Digital mammography. Left breast, cranio-caudal projection. 36-year-old patient.
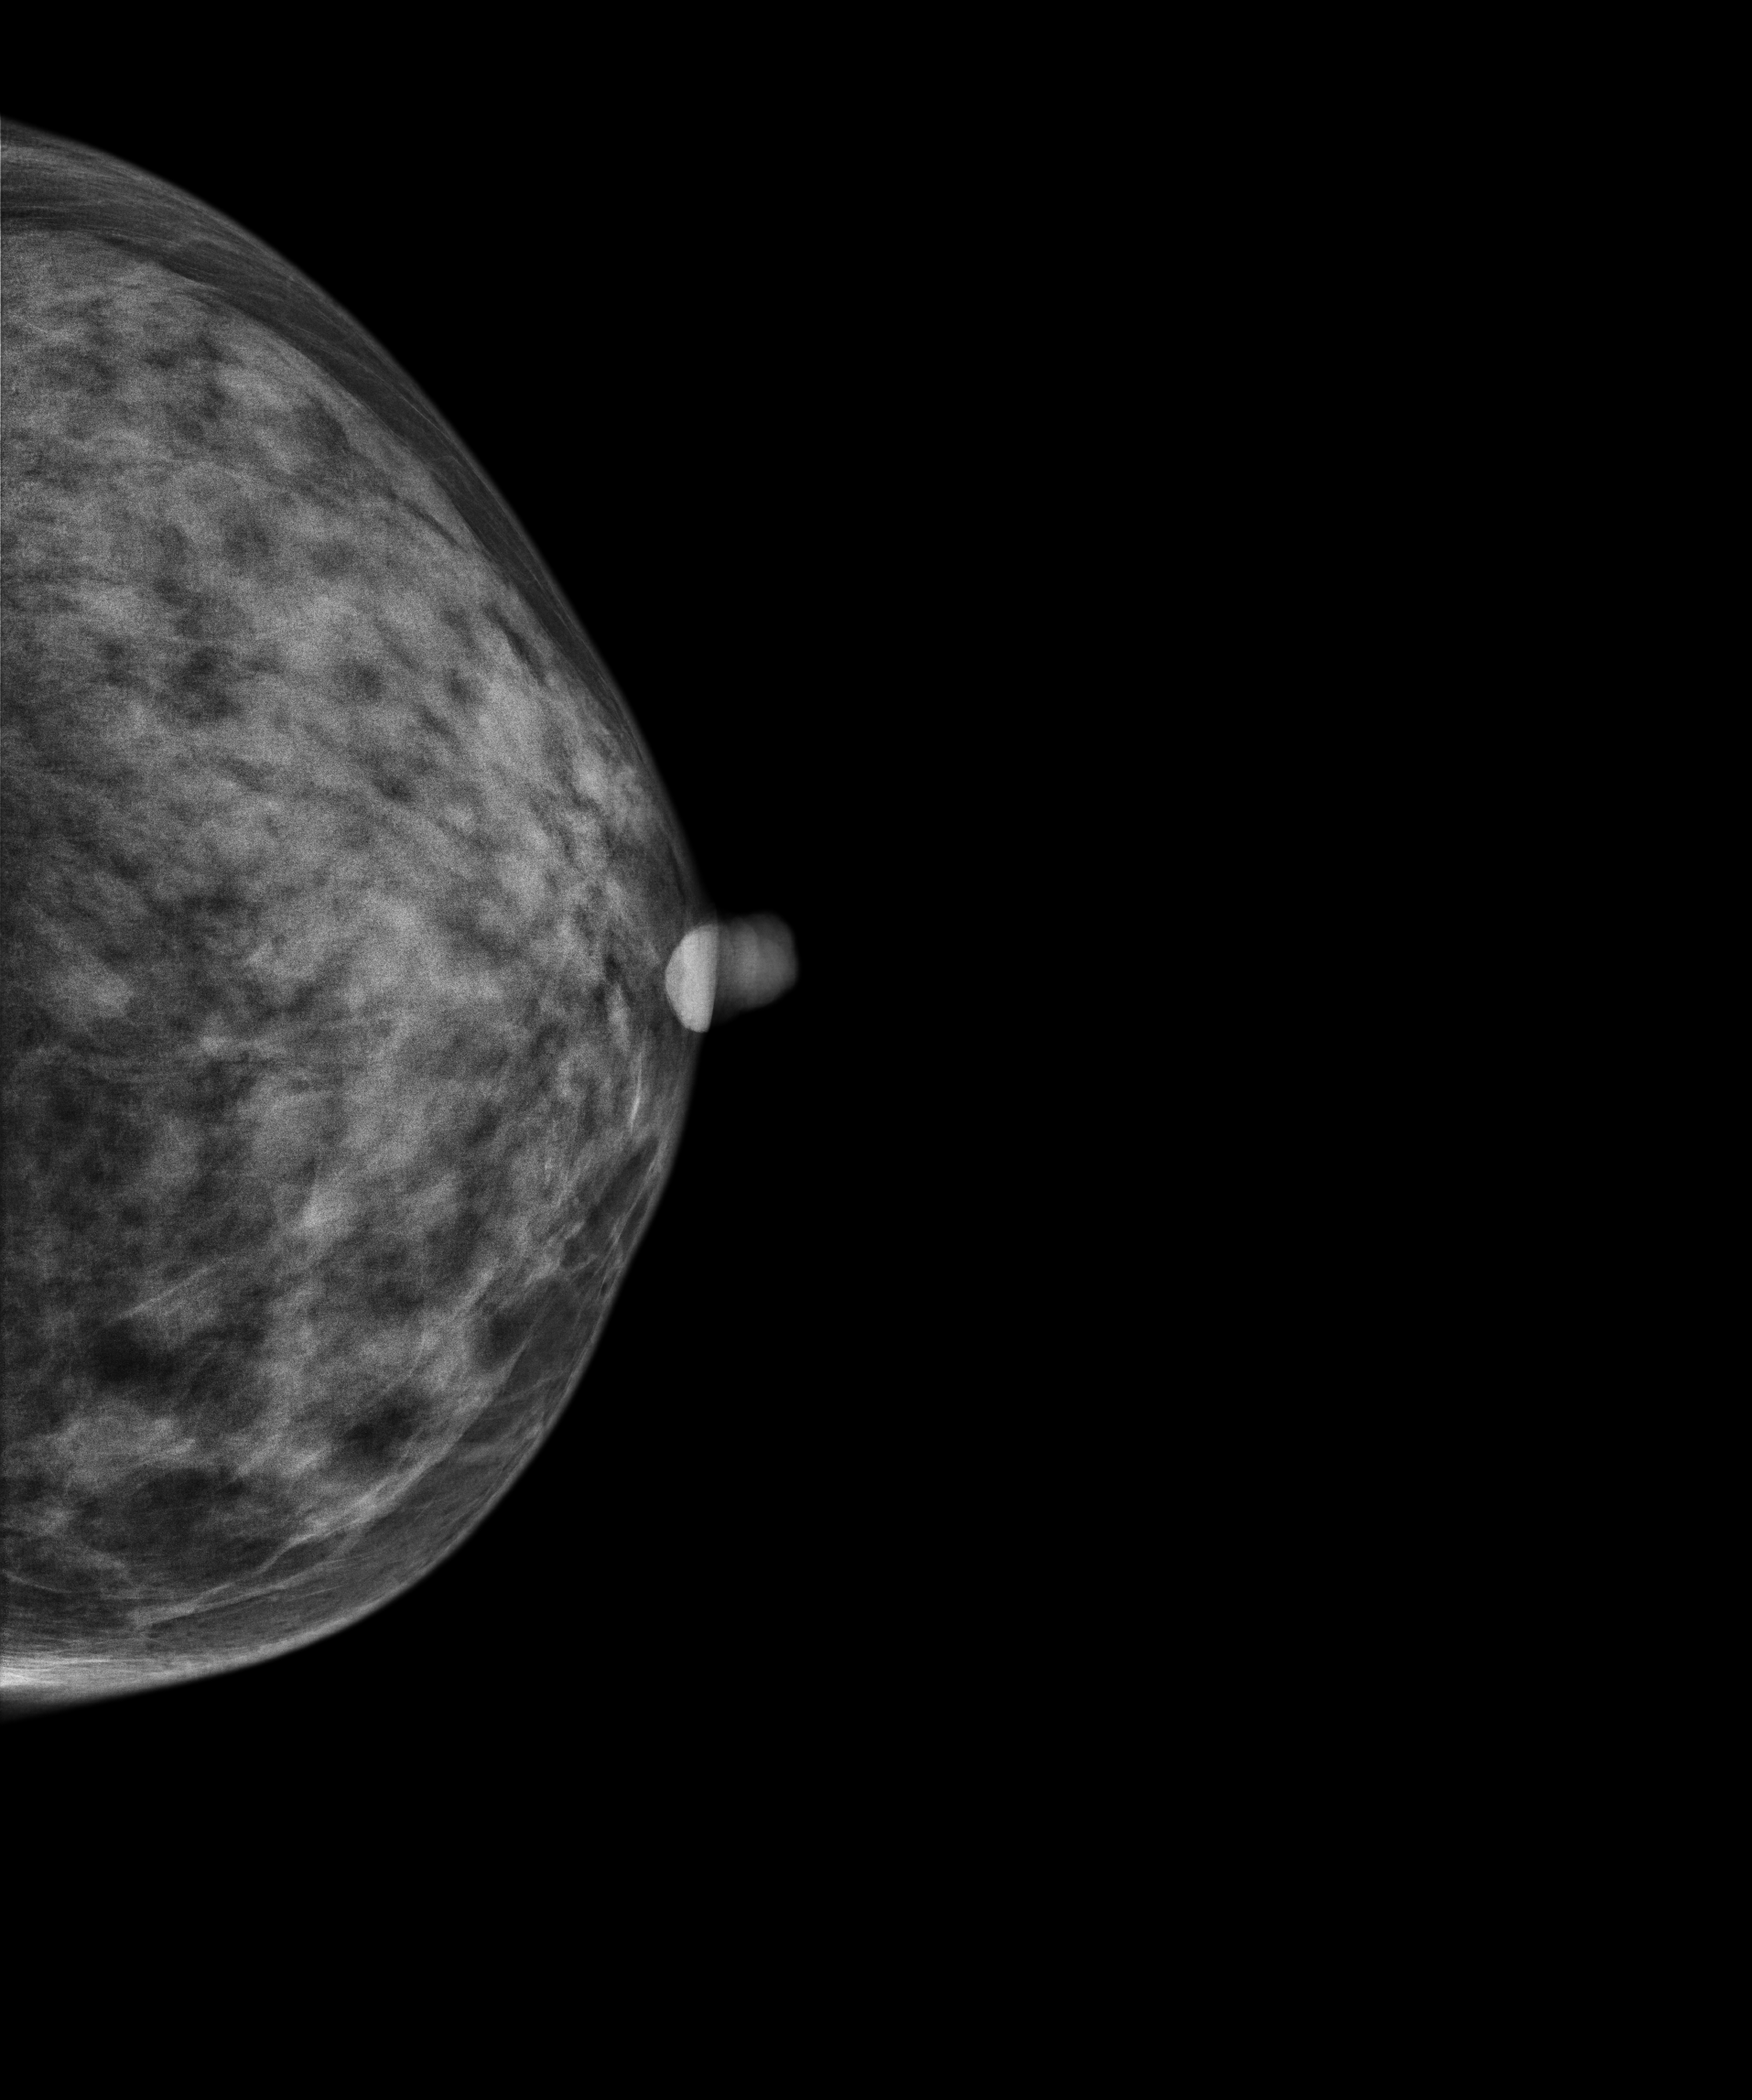
Contralateral breast — no documented abnormality on this side.